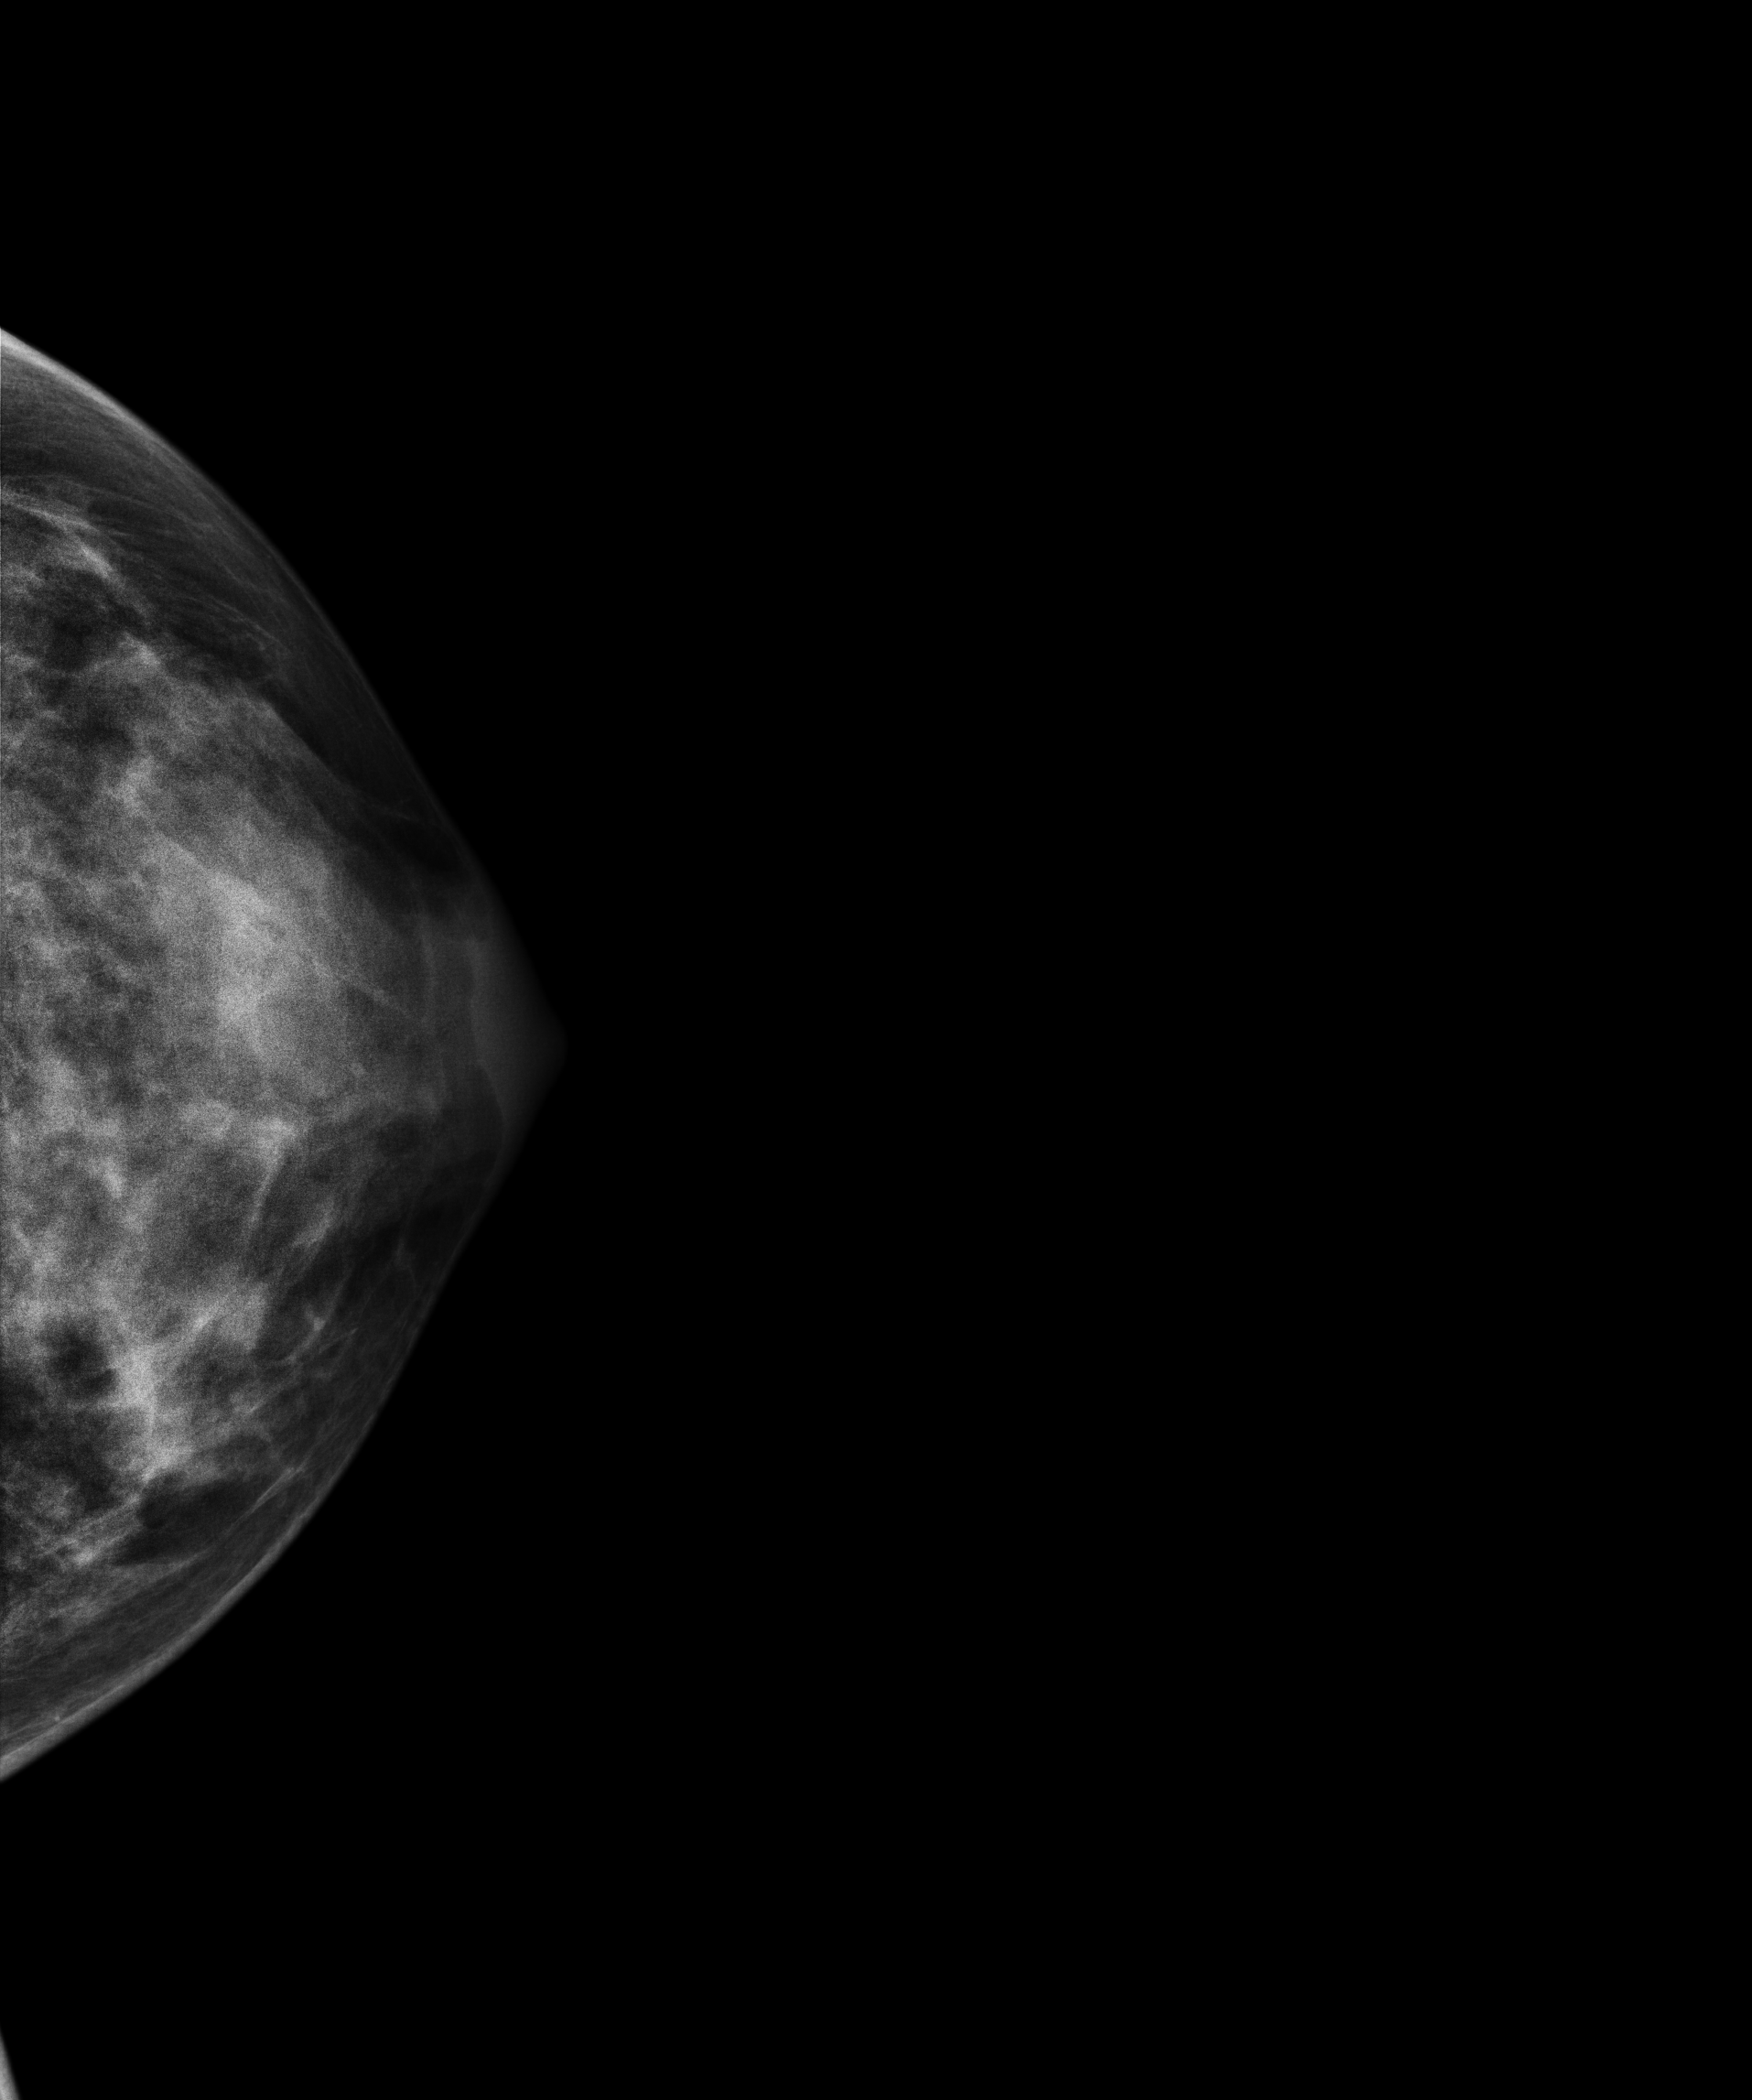
Digital mammography. Left breast, cranio-caudal projection. 25-year-old patient.
Contralateral breast — no documented abnormality on this side.